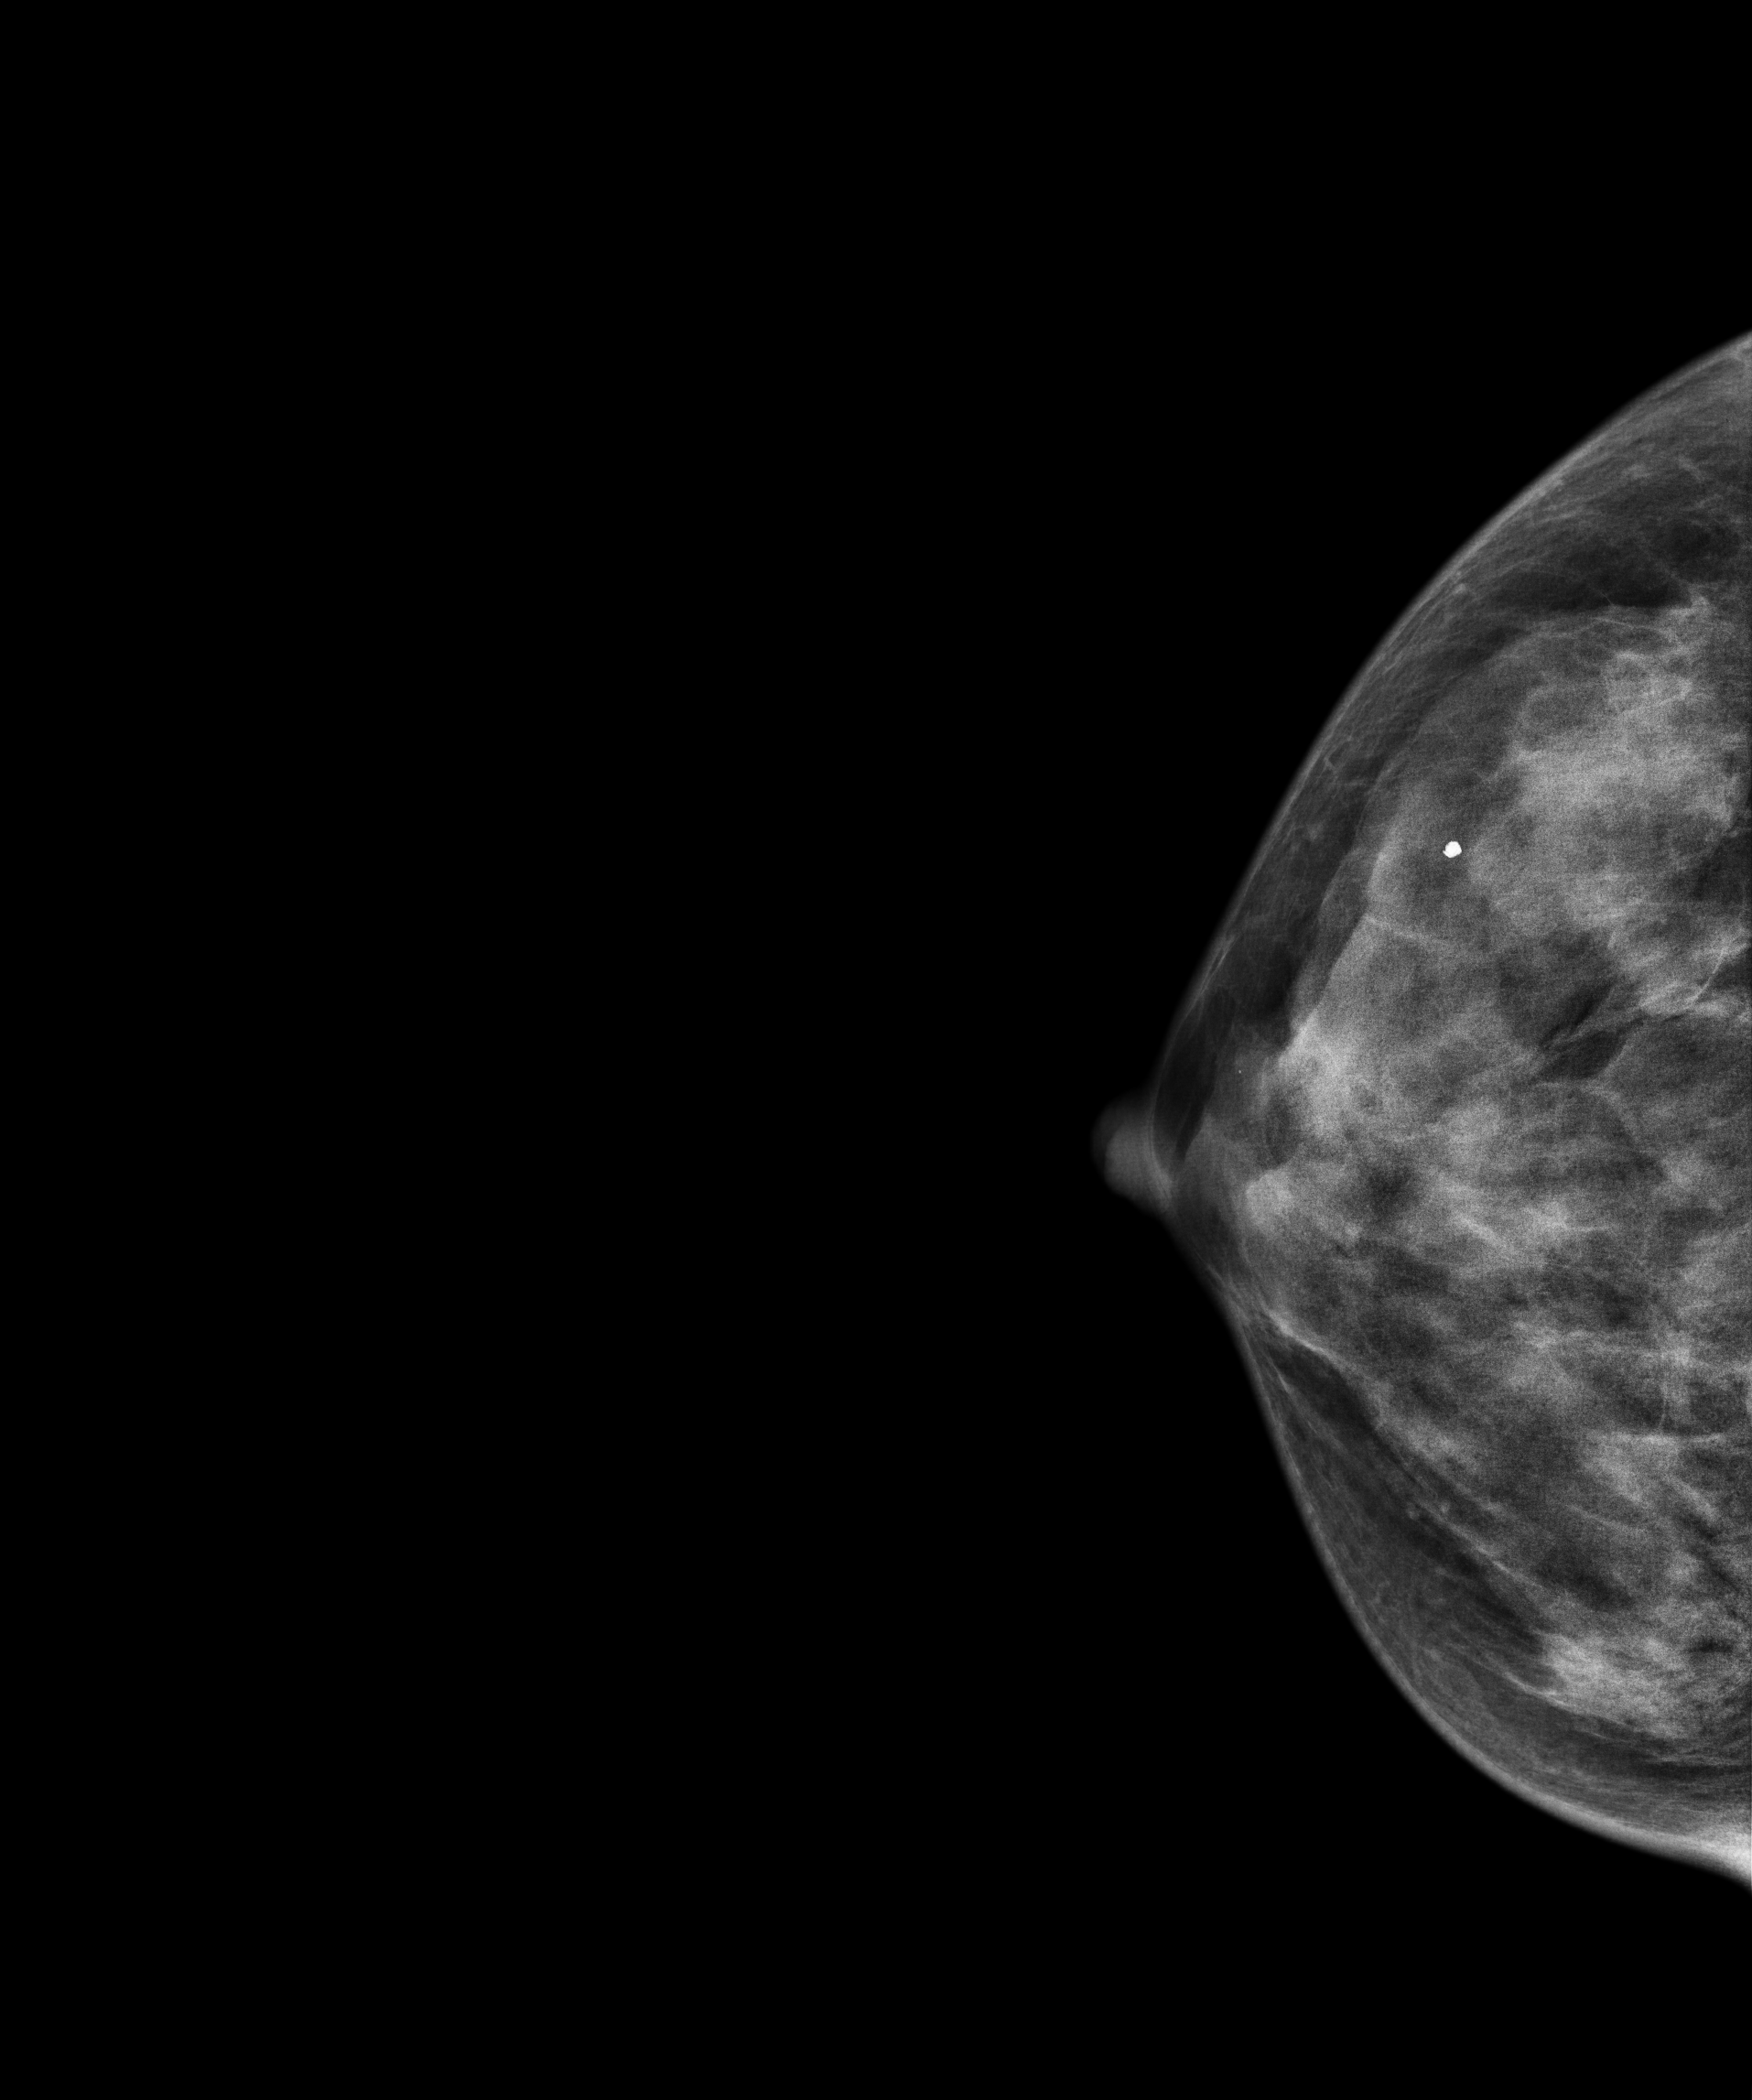
Right-breast mammogram, cranio-caudal. 38 y/o patient.
This breast has a mass, histologically confirmed malignant. Molecular subtype: luminal B.